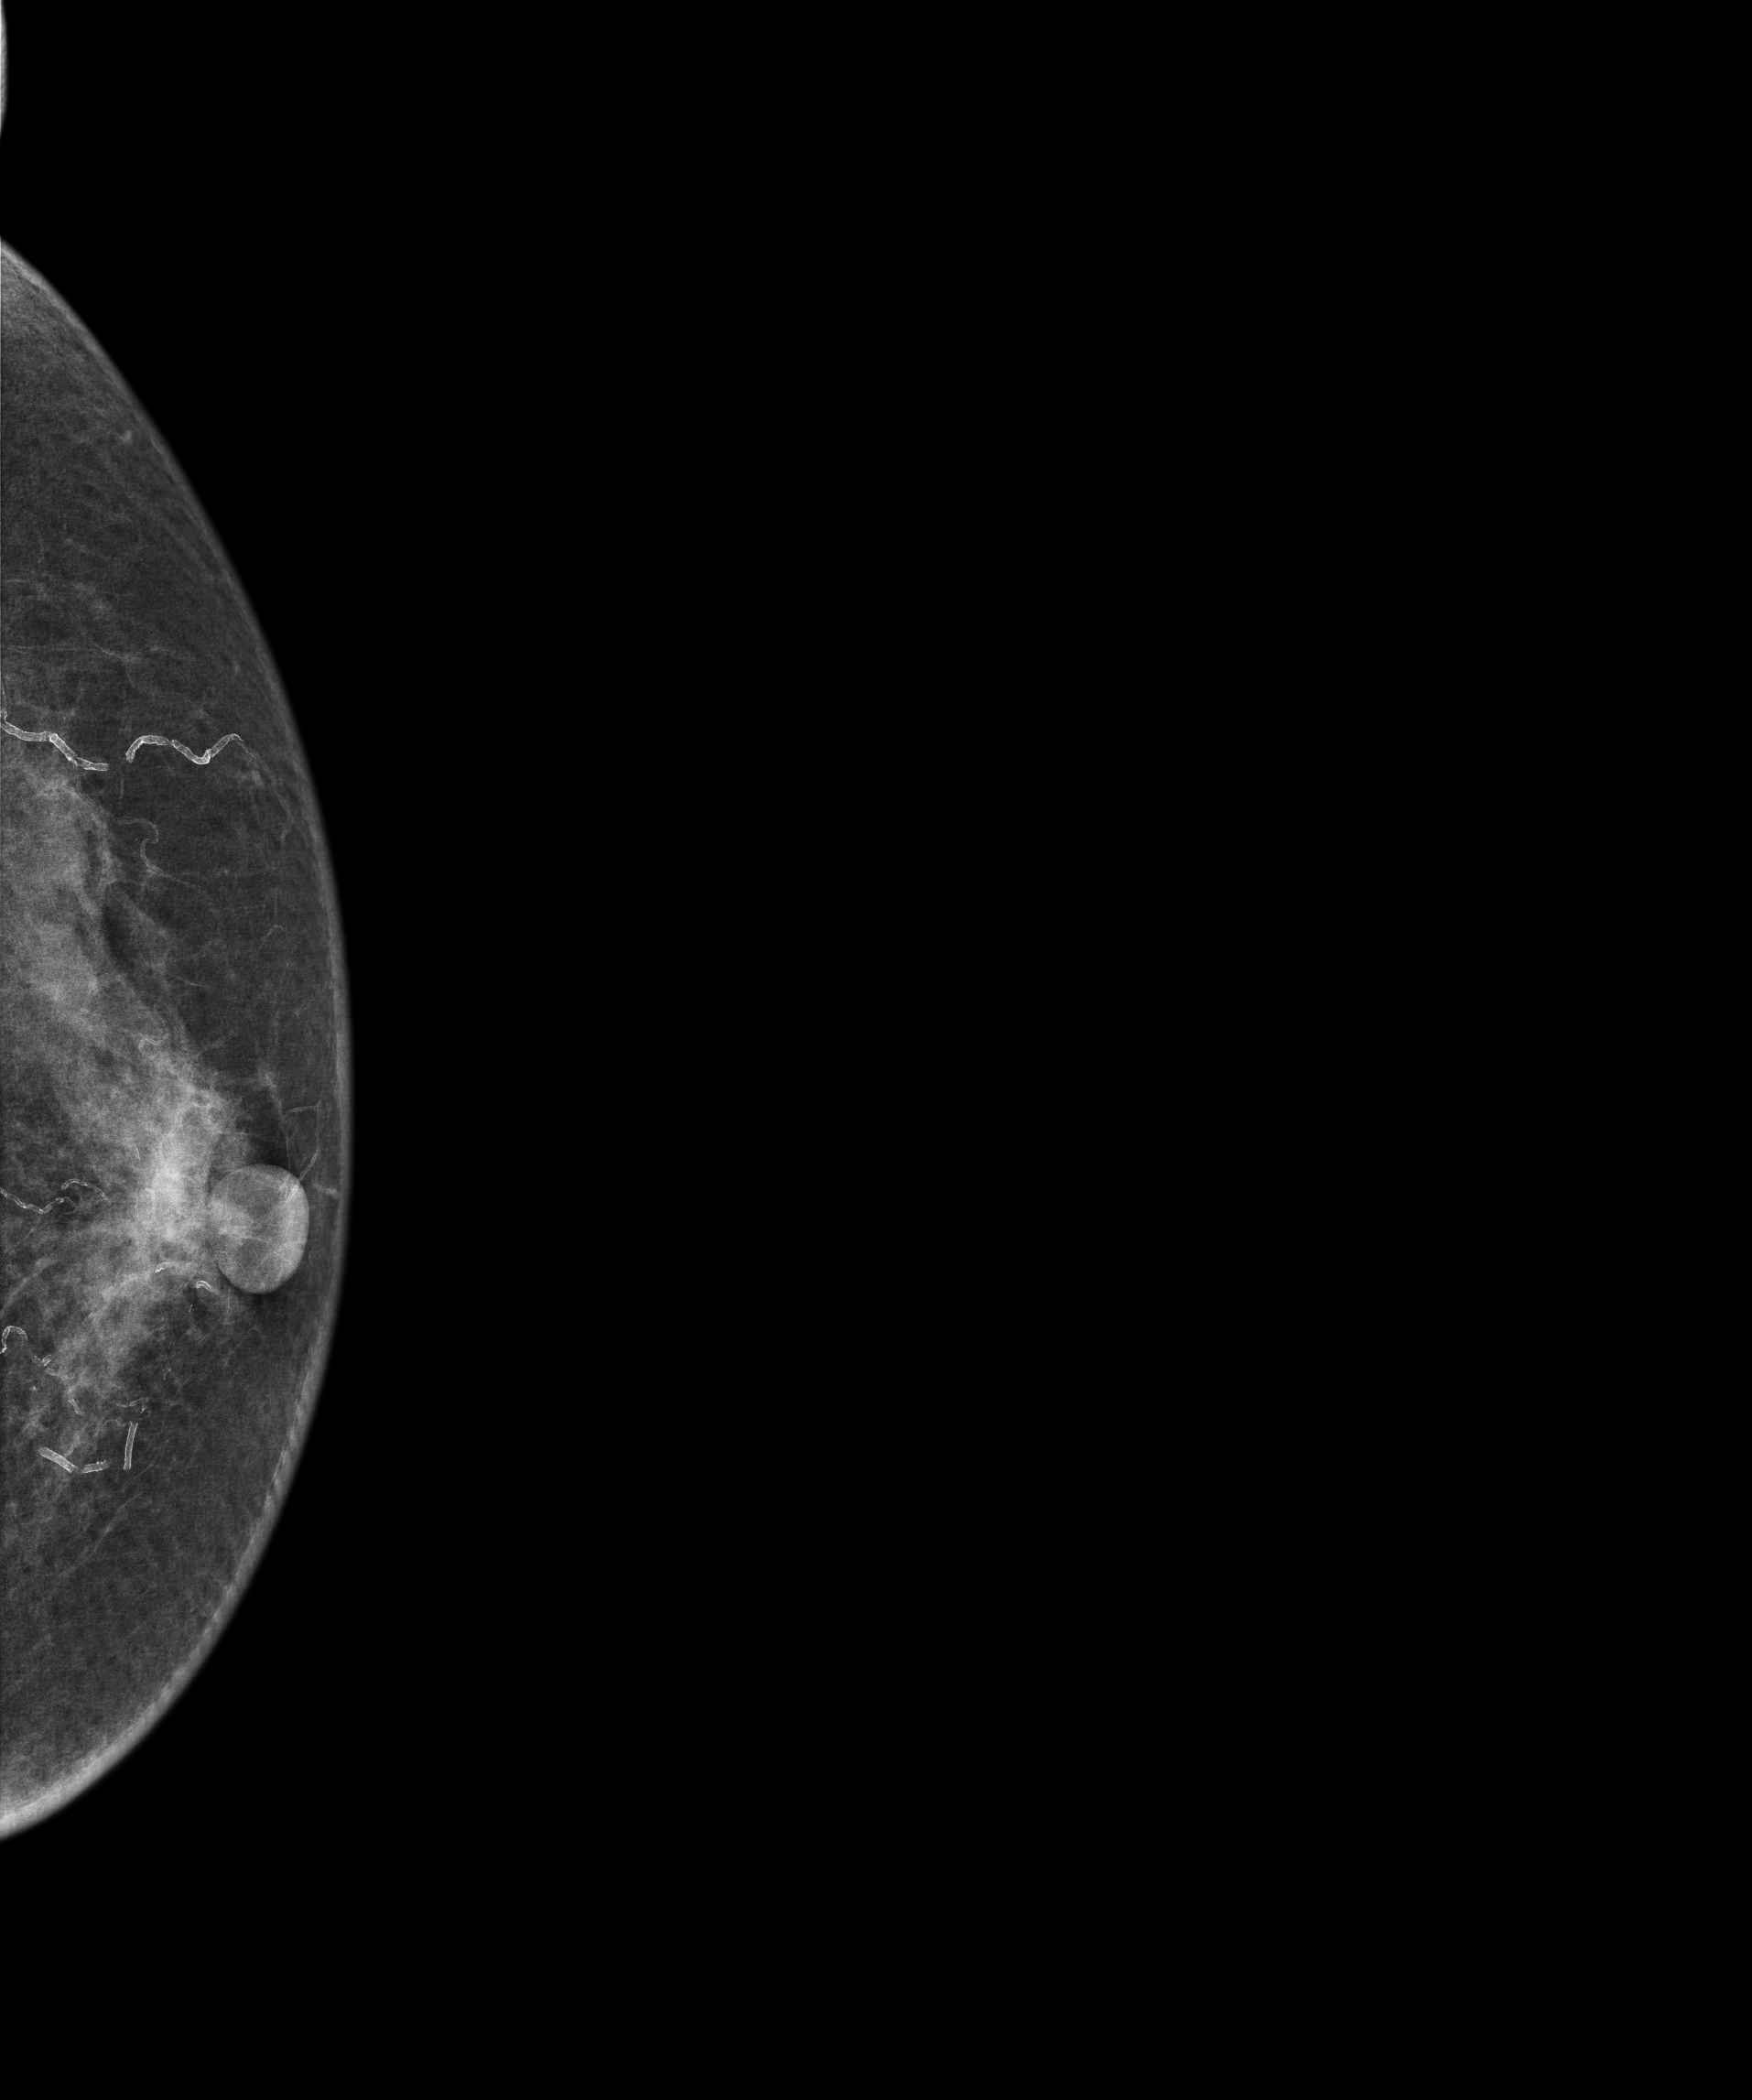
Mammogram, left breast, cranio-caudal view. Patient age 73.
Contralateral breast — no documented abnormality on this side.